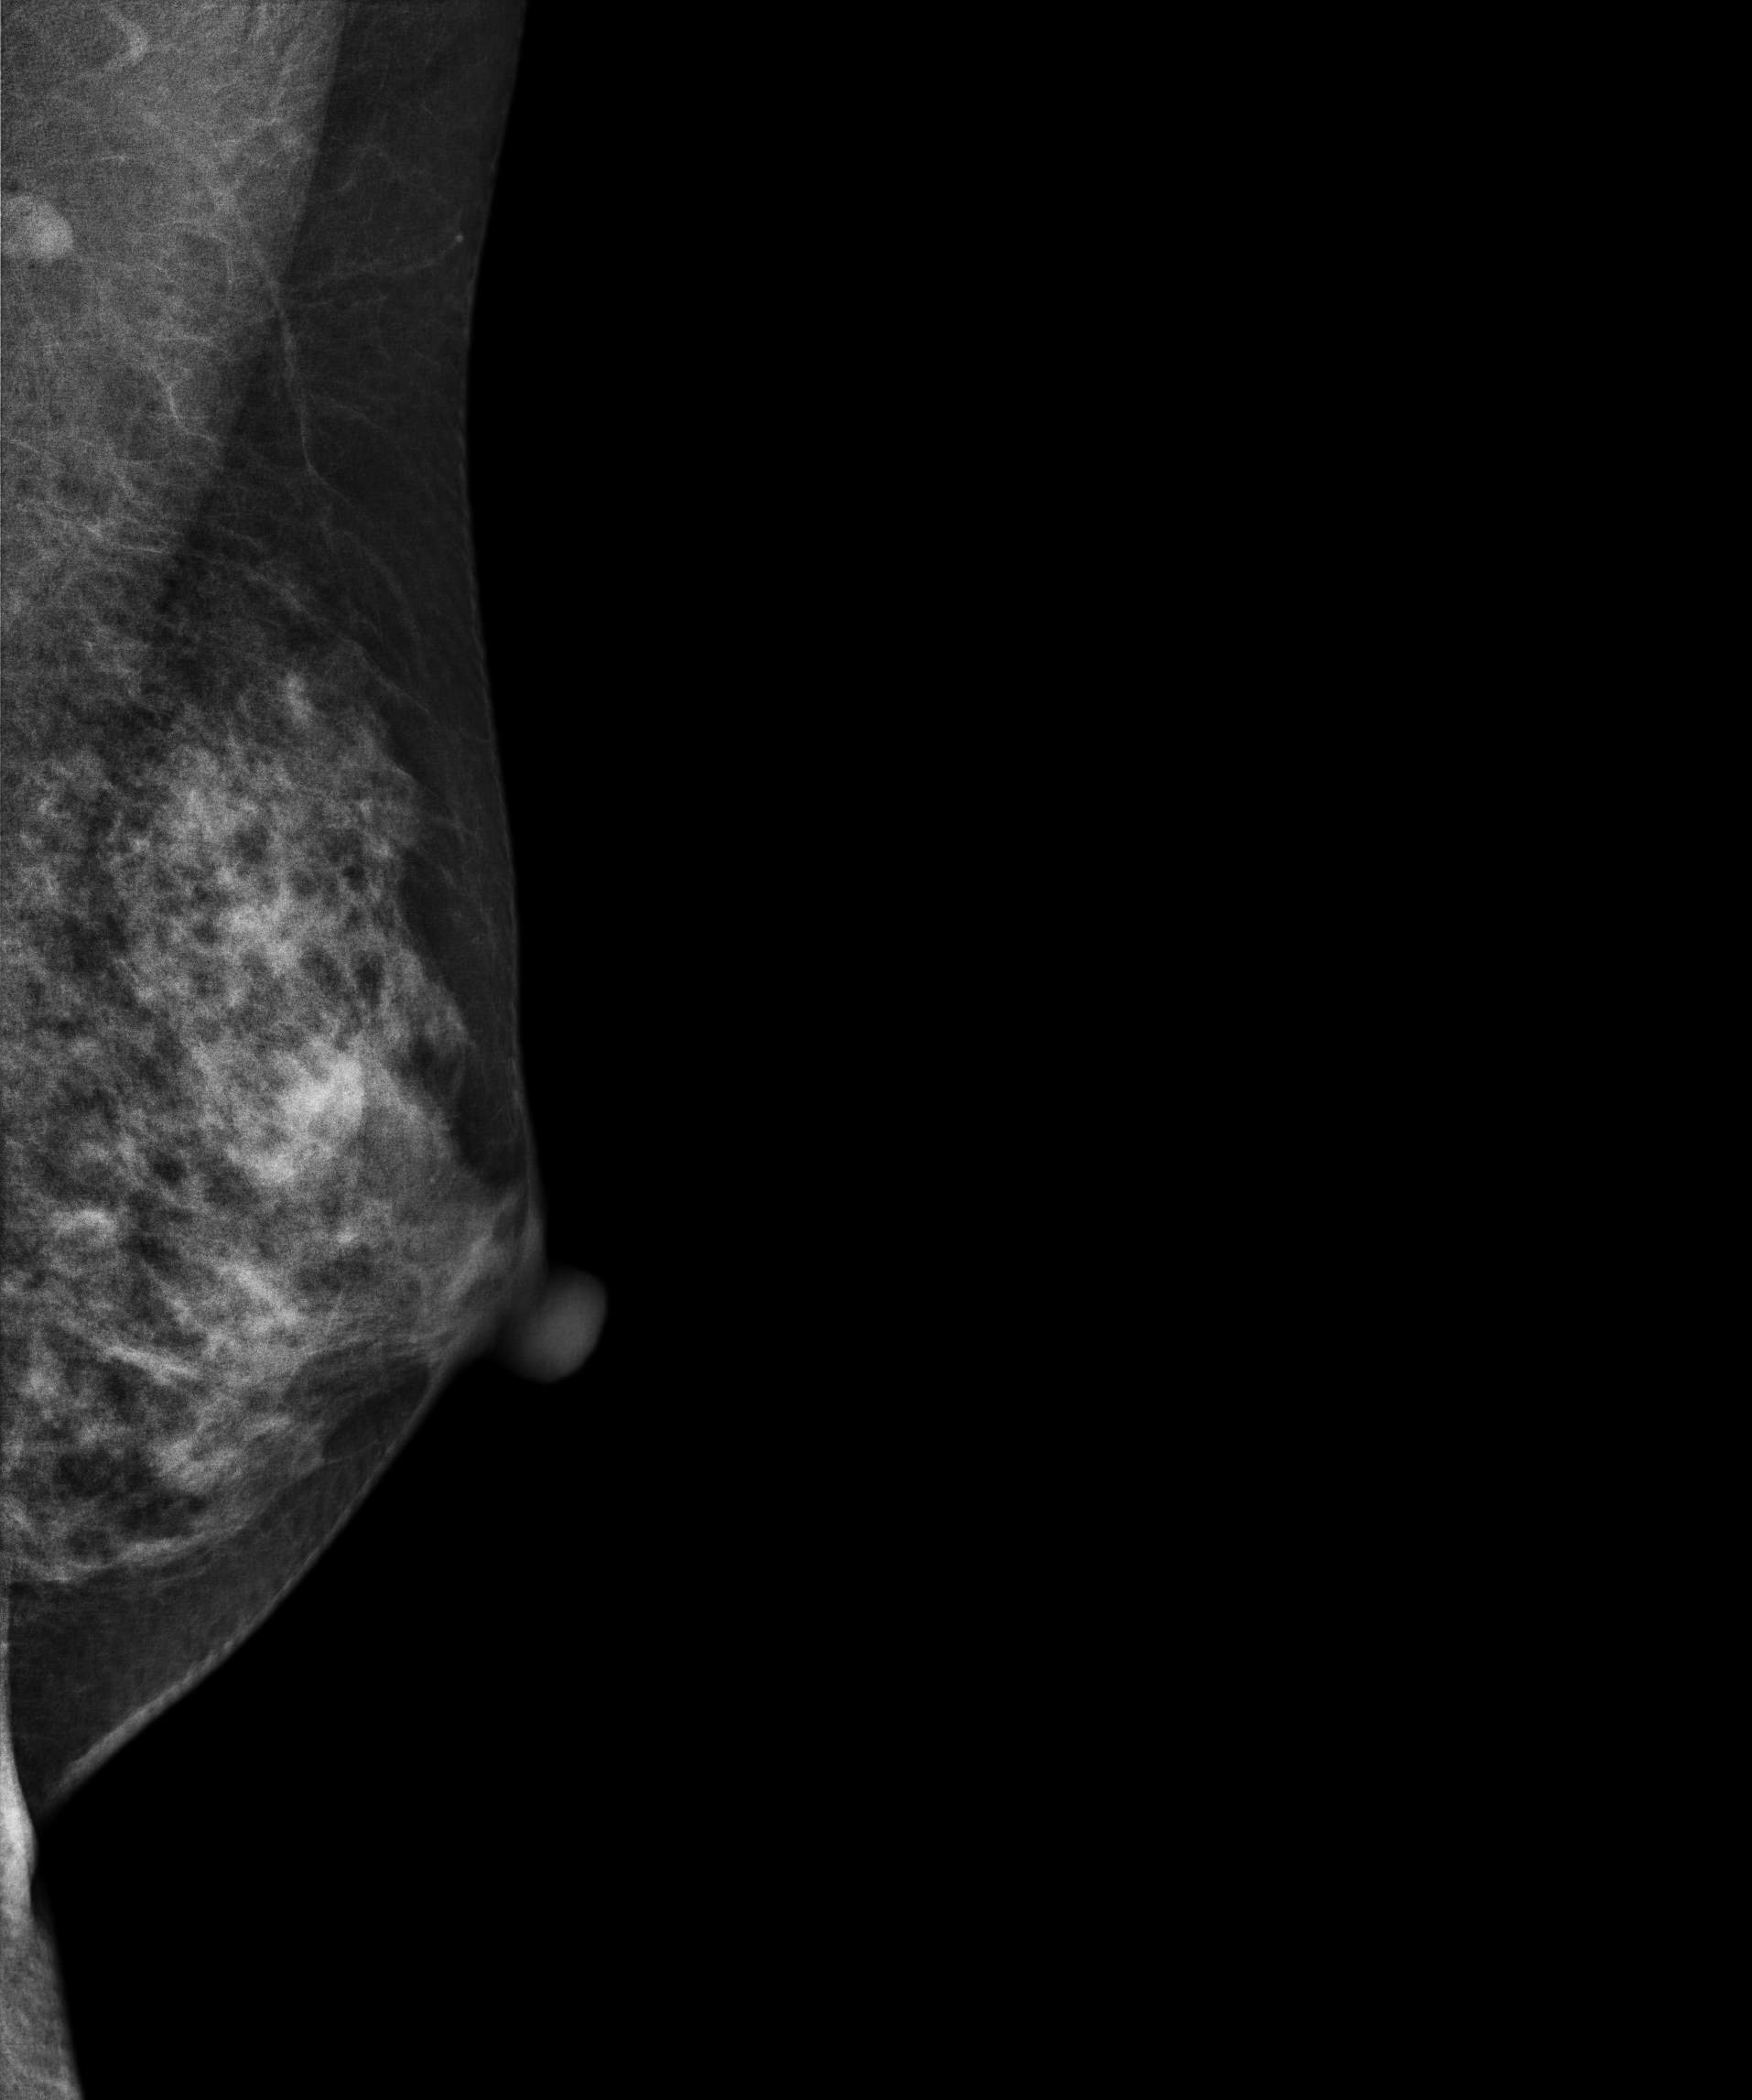
Mammogram — left medio-lateral oblique. Patient age 38.
This breast has a mass, histologically confirmed benign.